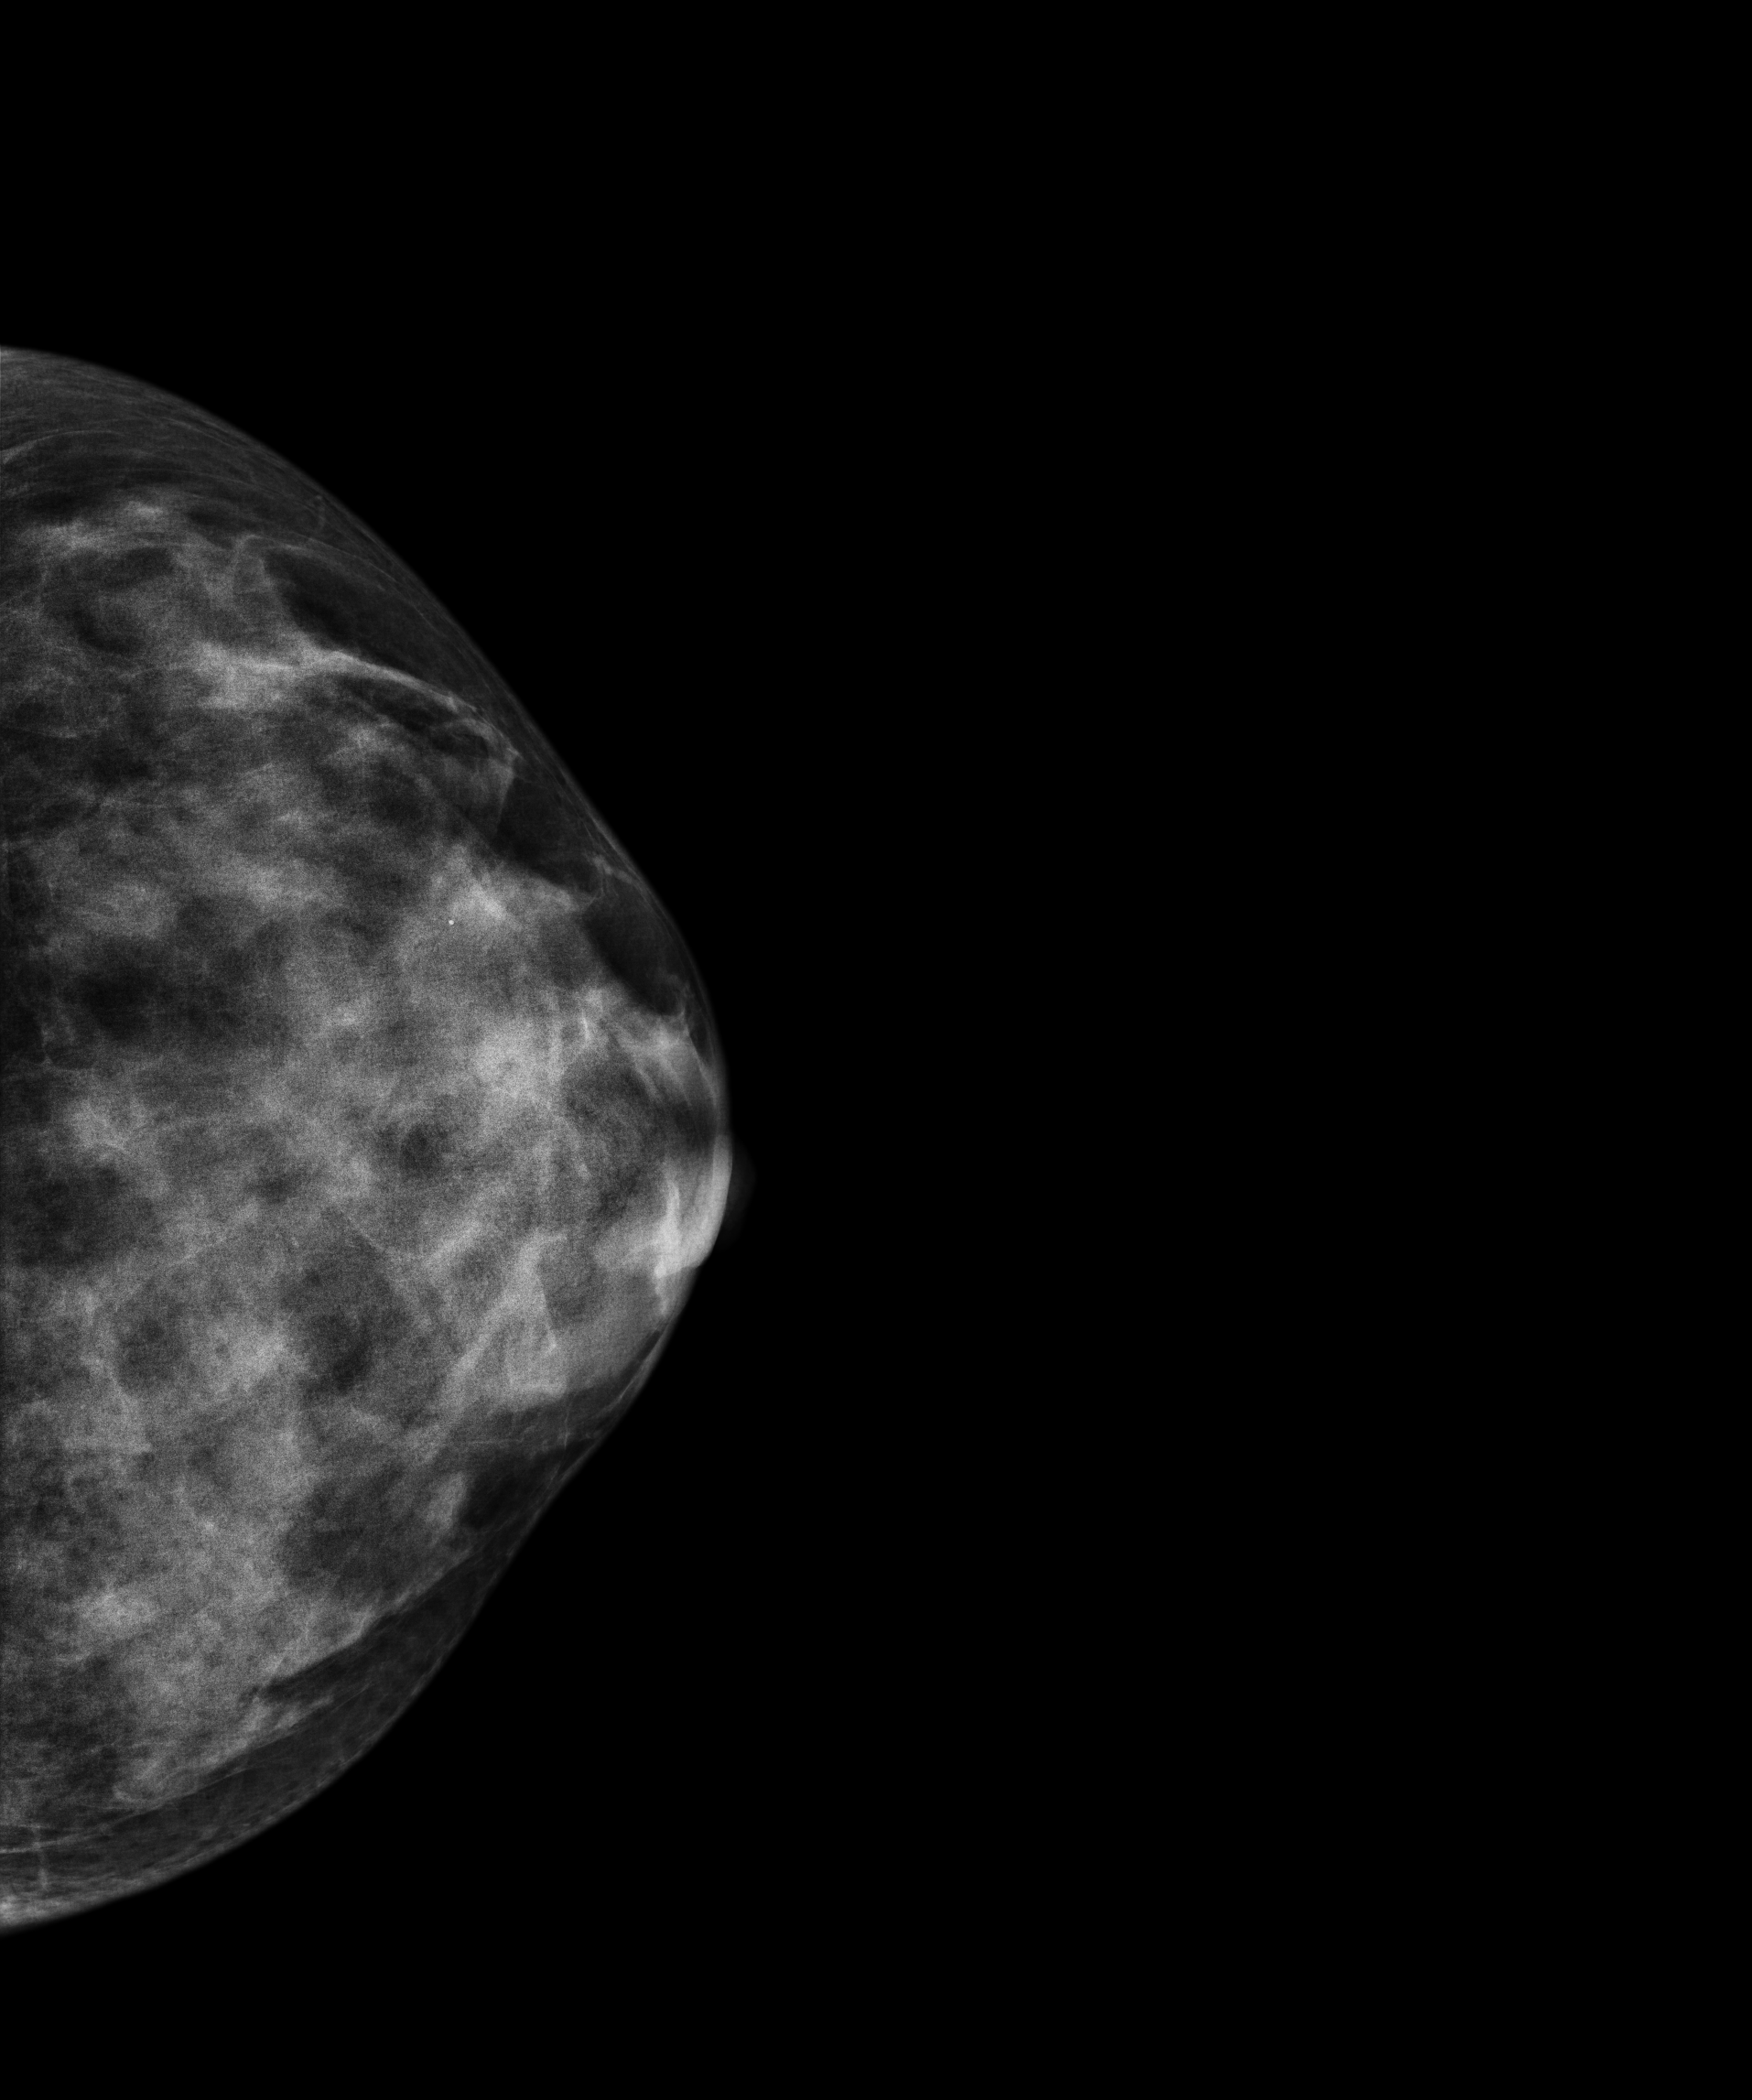
Cranio-caudal mammogram of the left breast. 42-year-old patient.
Contralateral breast — no documented abnormality on this side.